Digital mammography. Right breast, CC projection. Patient age 45.
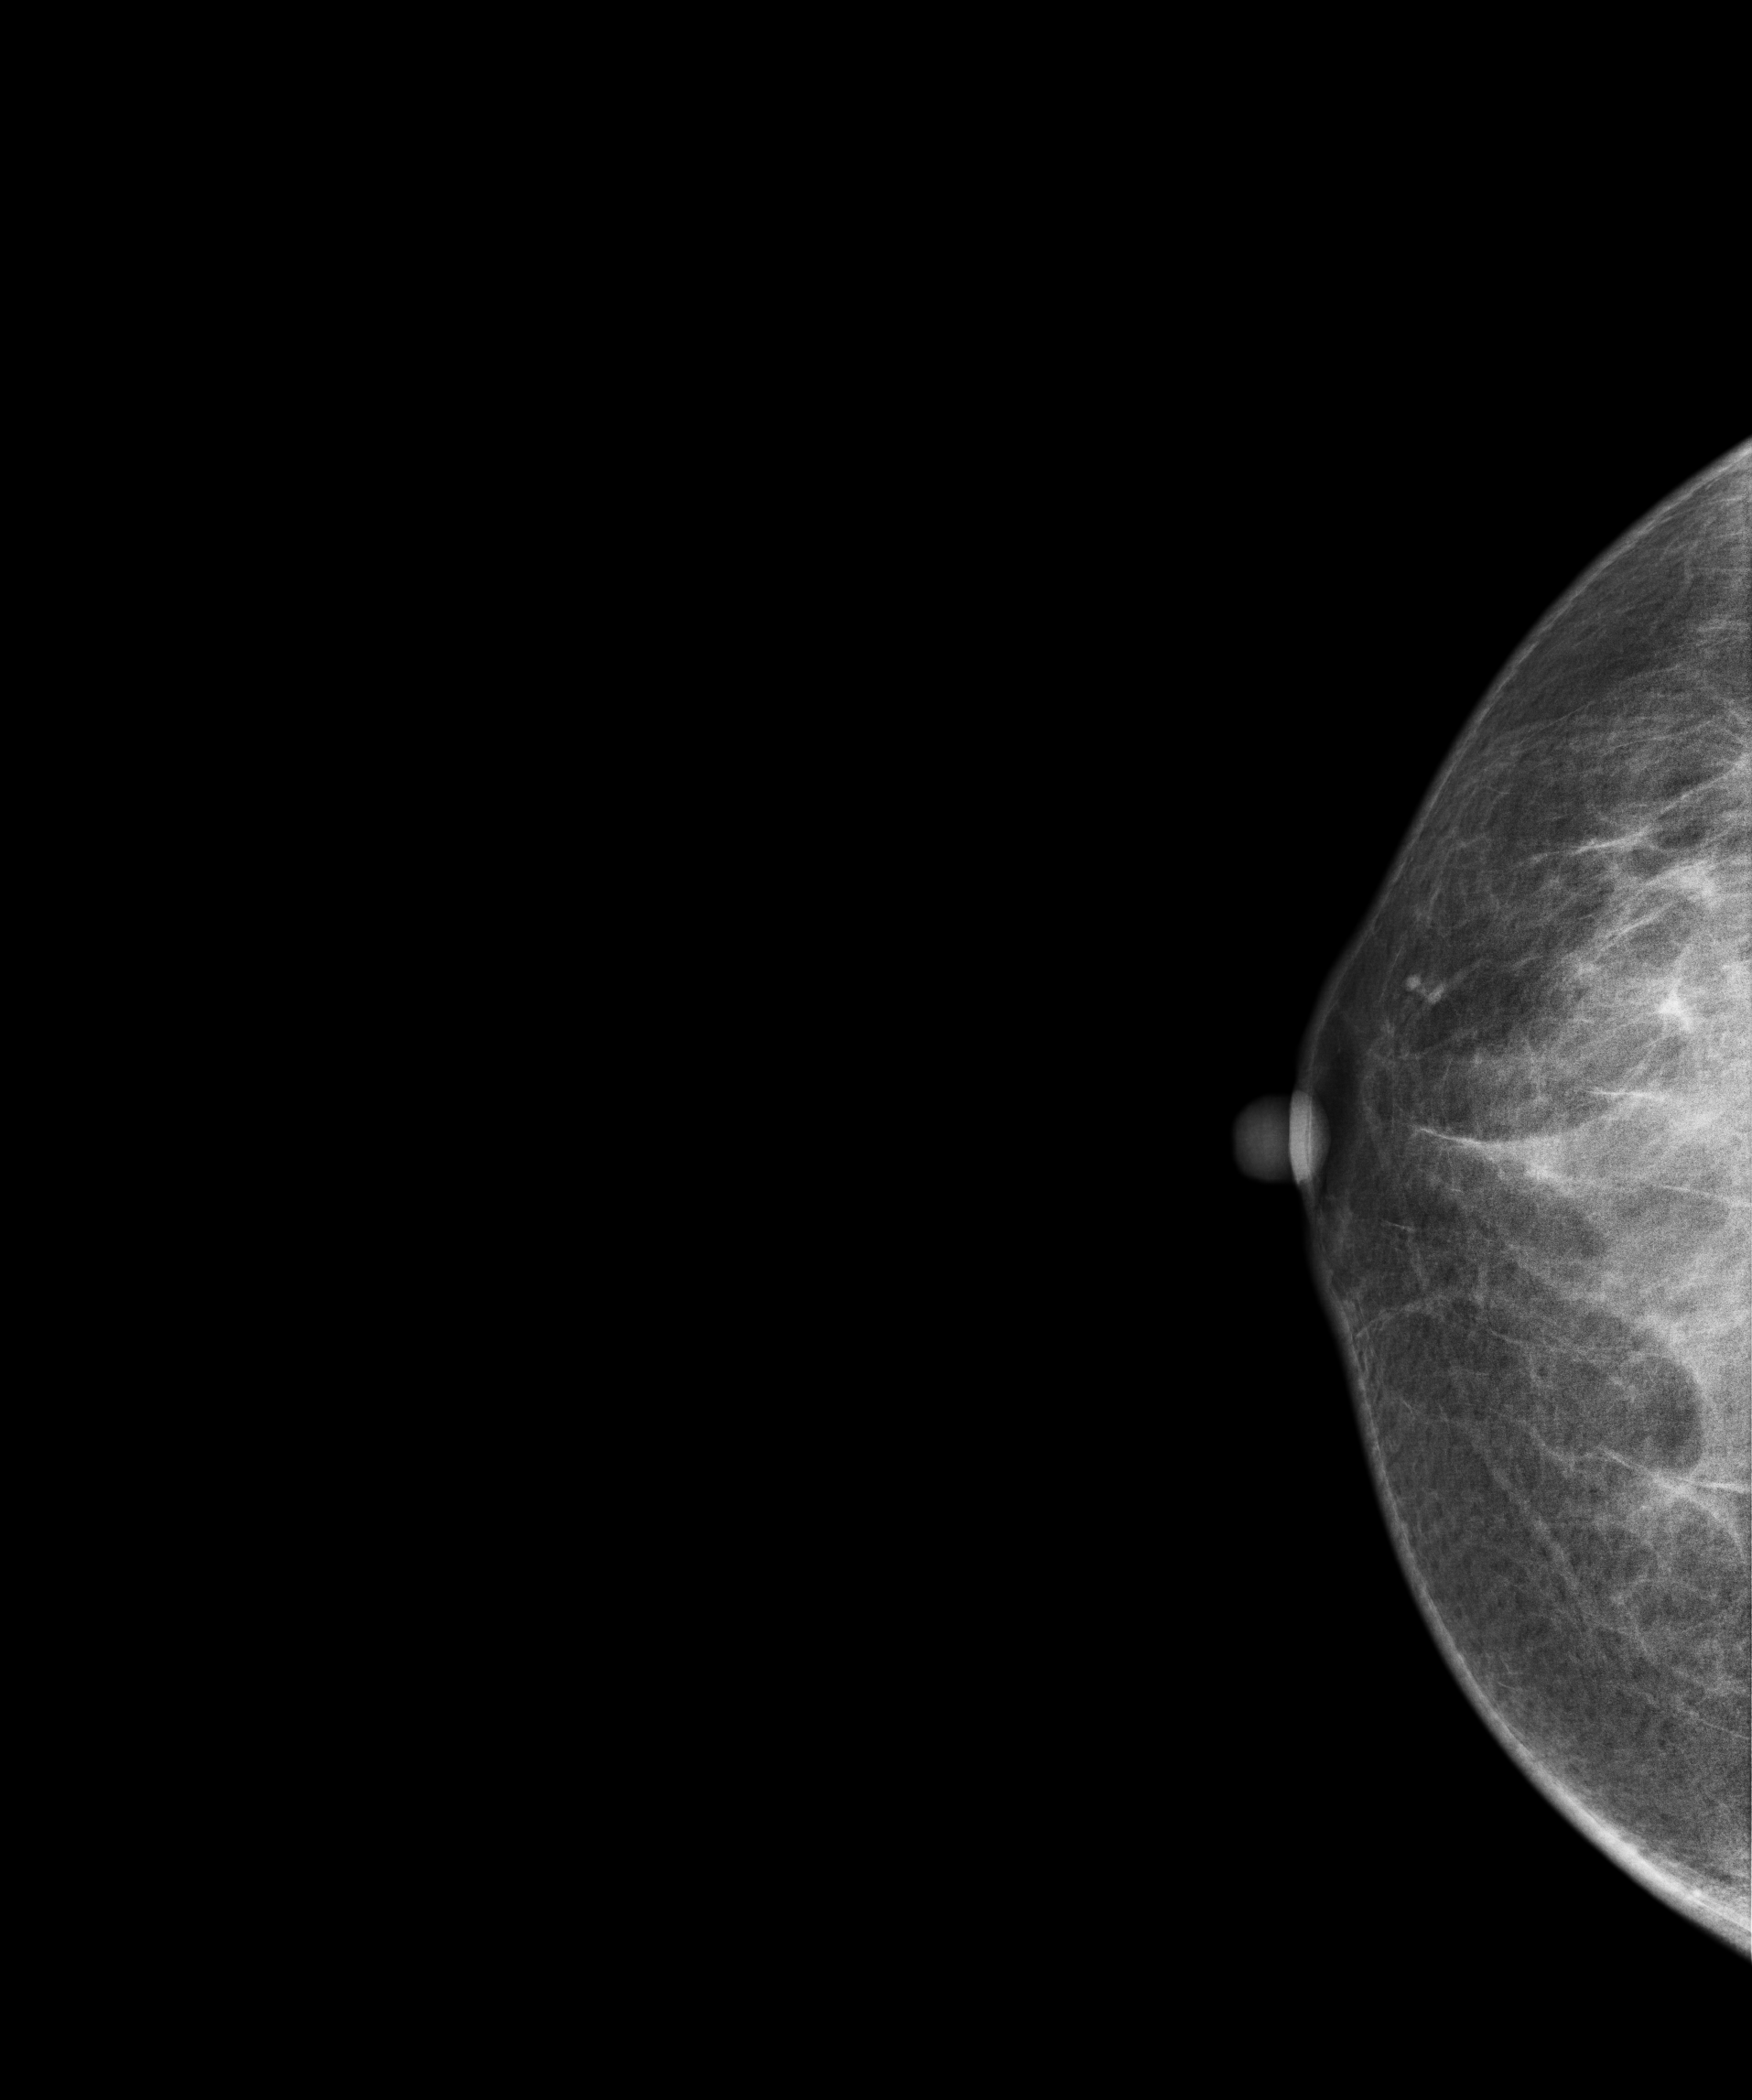
This breast has a mass, histologically confirmed malignant.